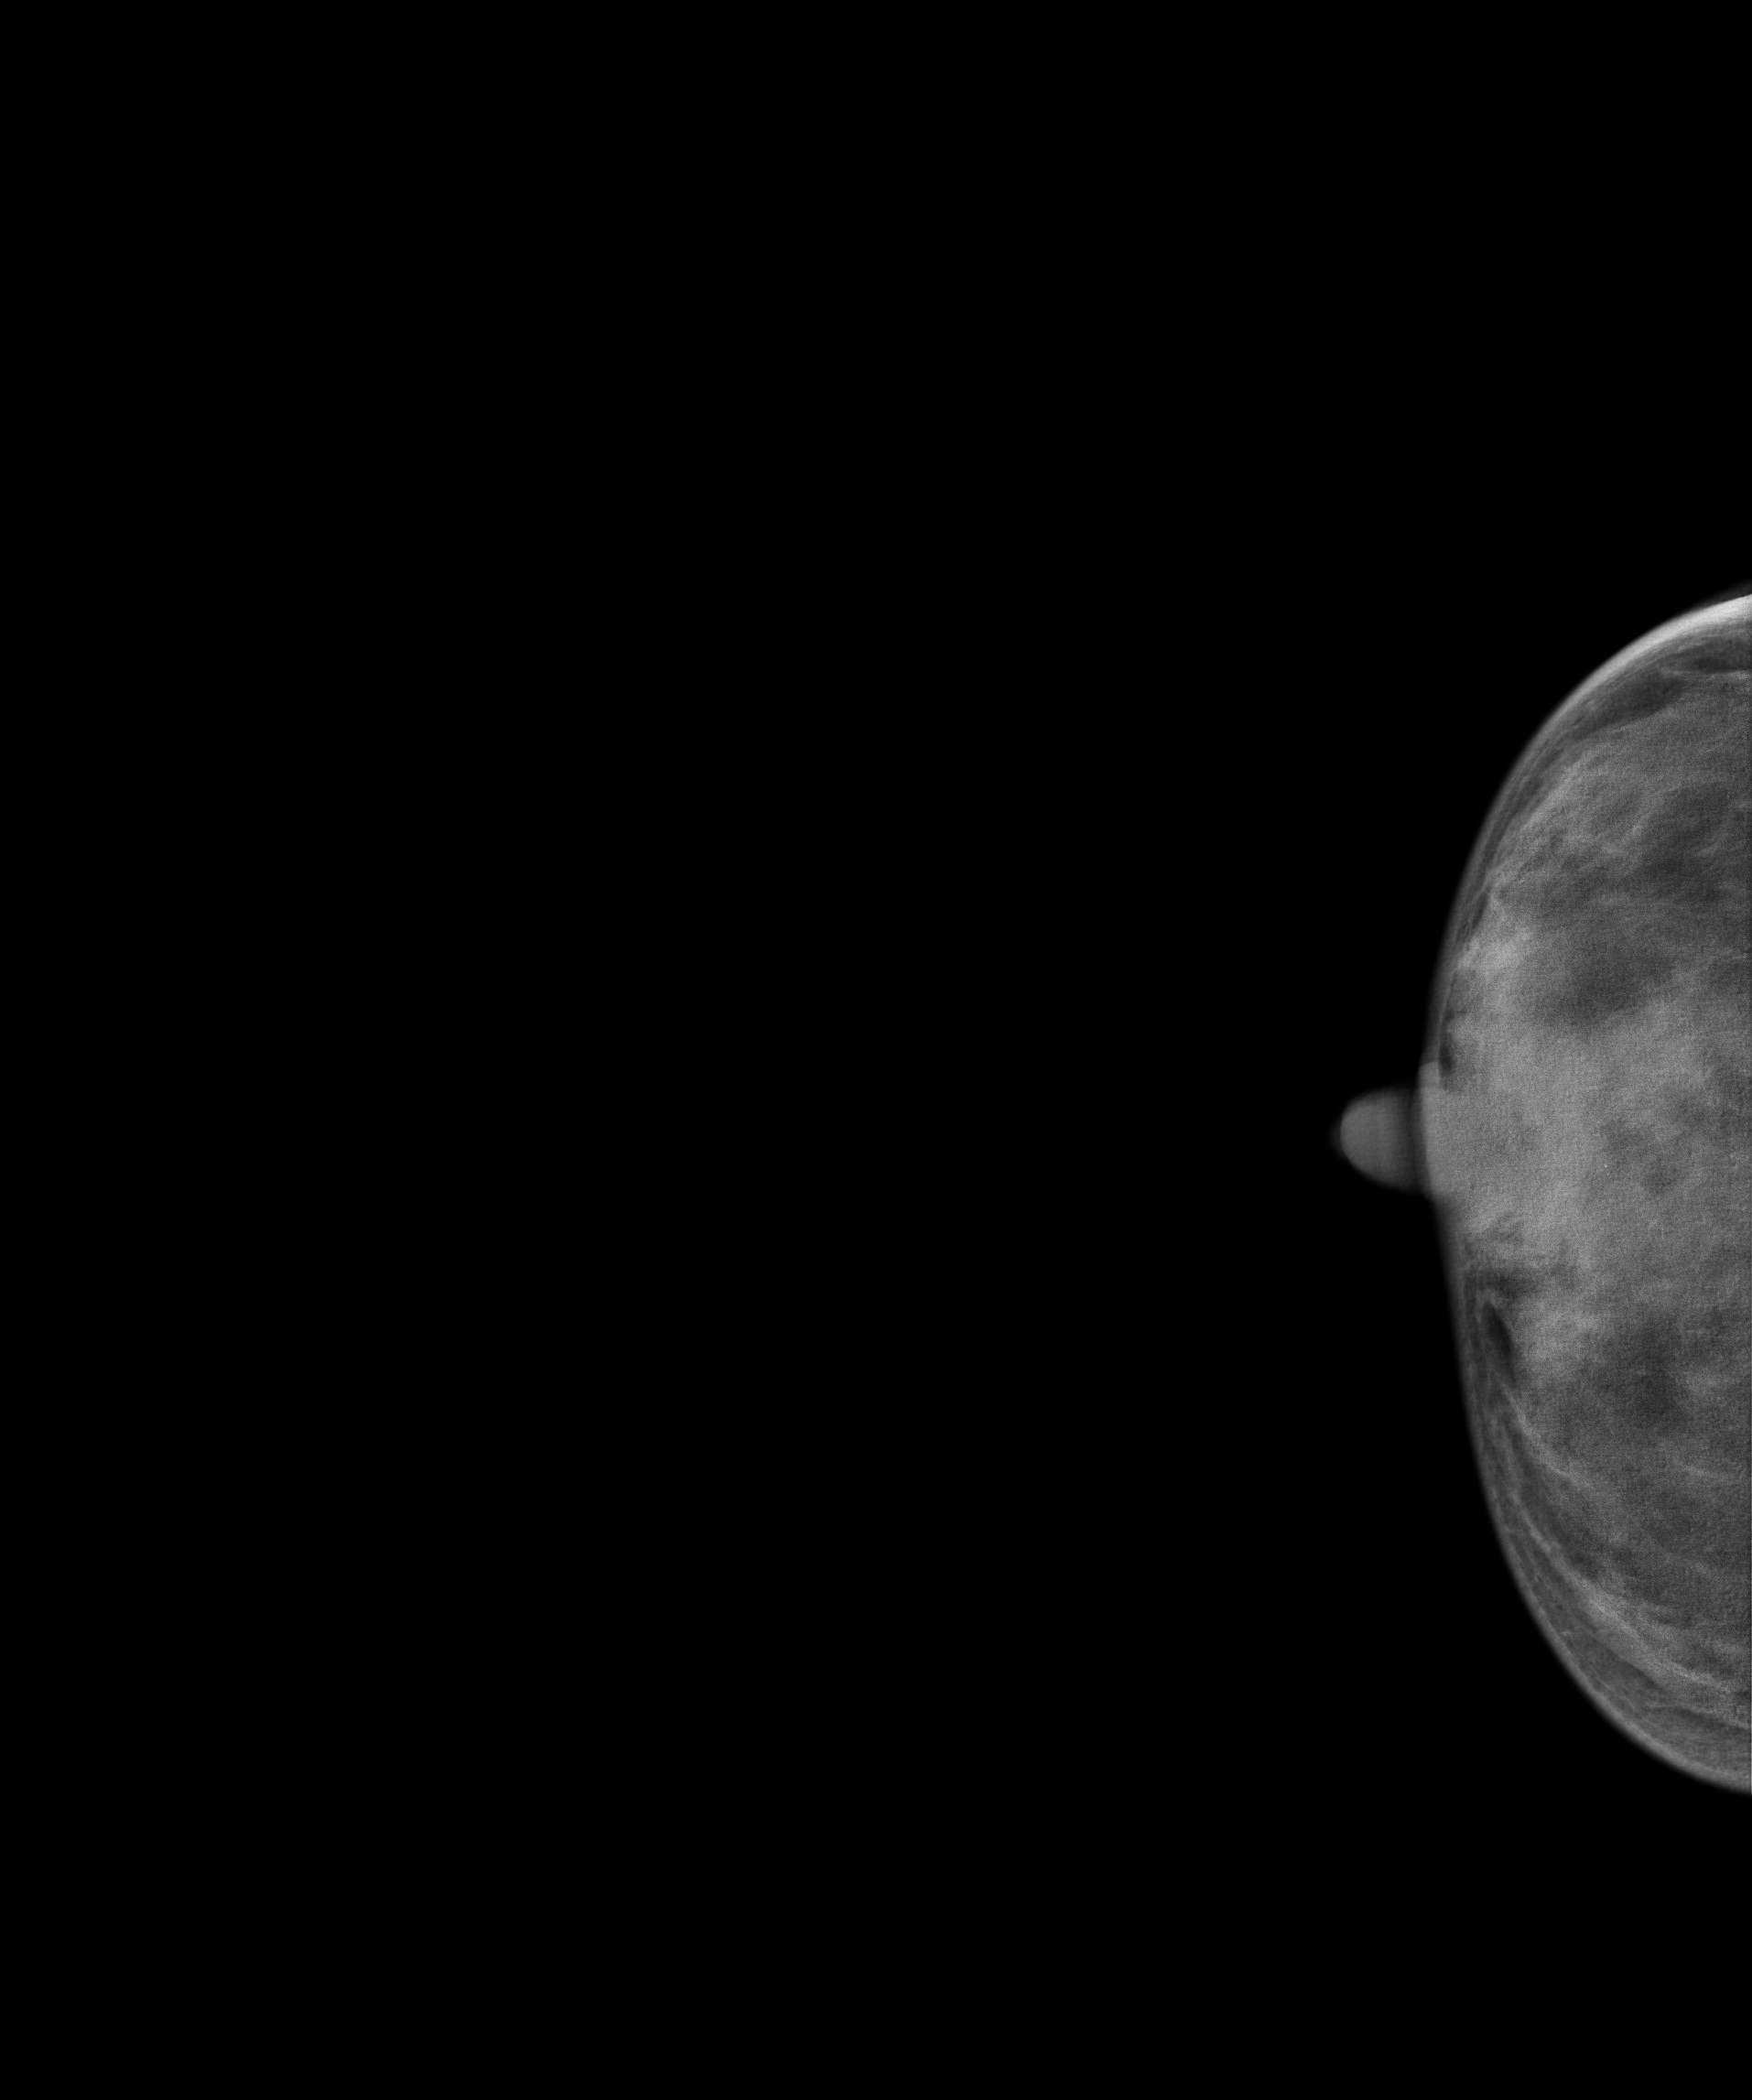
Digital mammography. Right breast, CC projection. 27-year-old patient.
This breast has a mass, pathology-confirmed malignant.